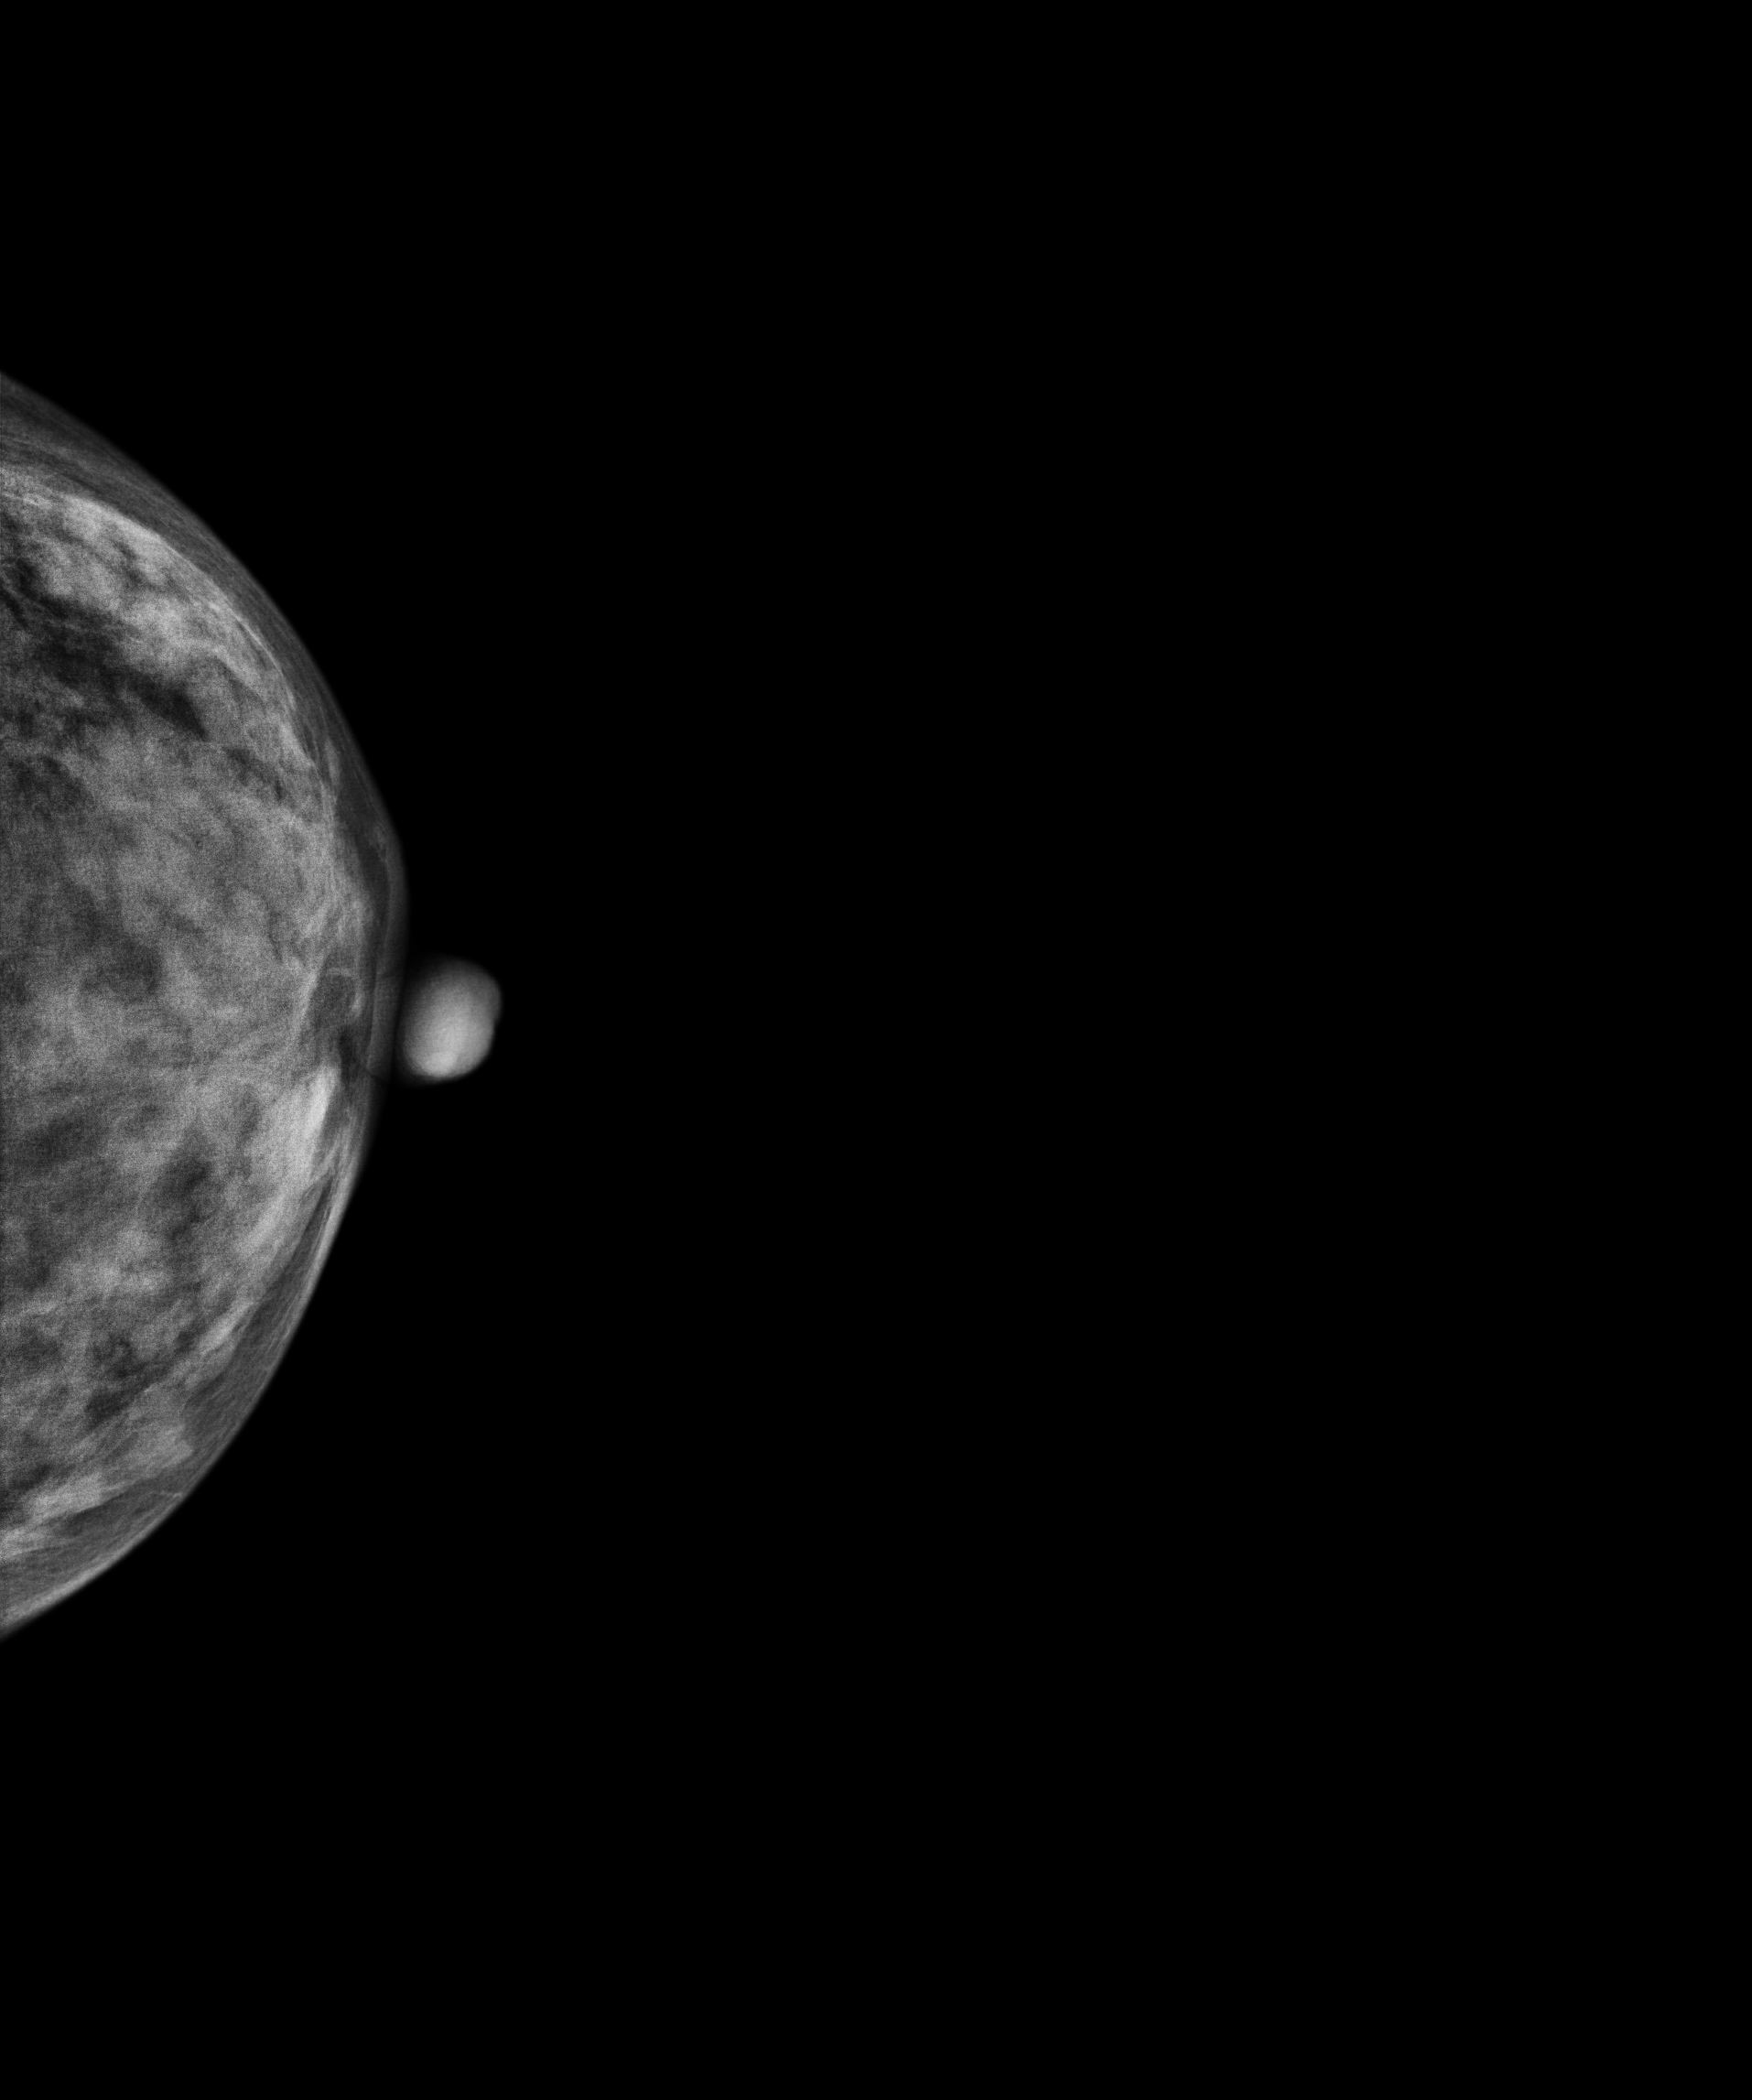
Mammogram, left breast, cranio-caudal view. 46 y/o patient.
Contralateral breast — no documented abnormality on this side.